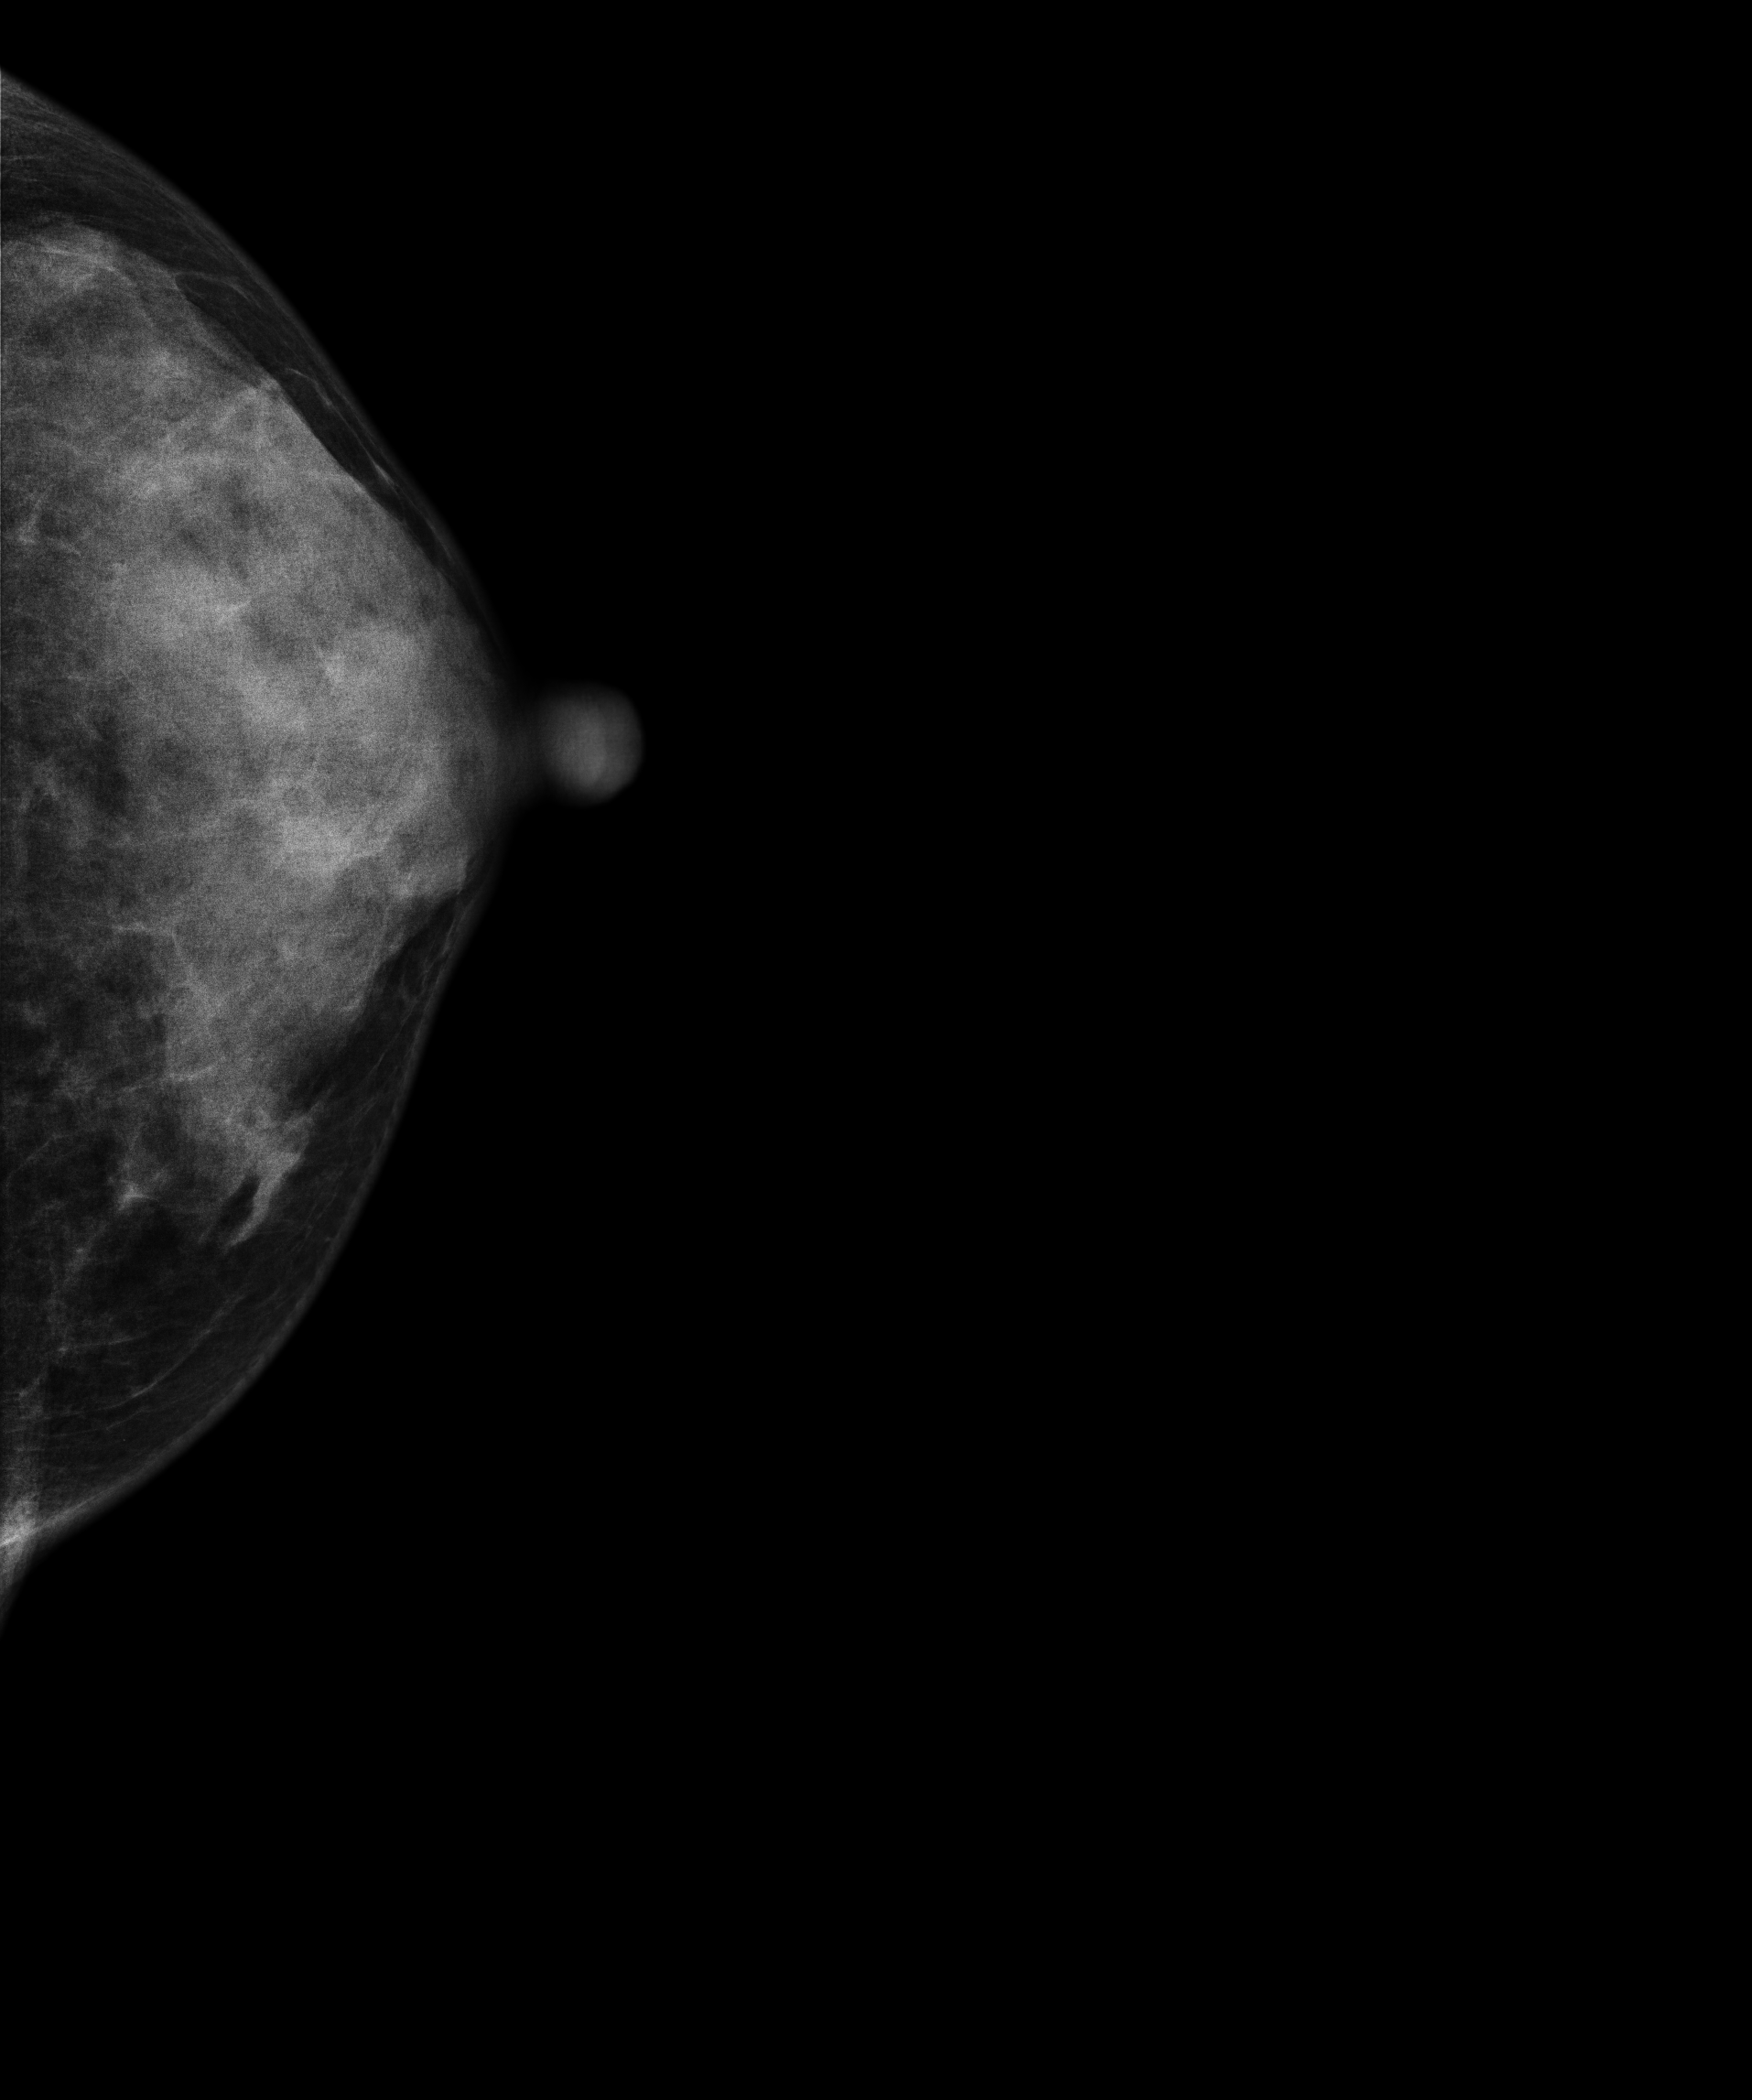
Mammogram, left breast, CC view. Patient age 44.
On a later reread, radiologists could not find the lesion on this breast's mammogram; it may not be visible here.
This breast has a mass, biopsy-confirmed benign.